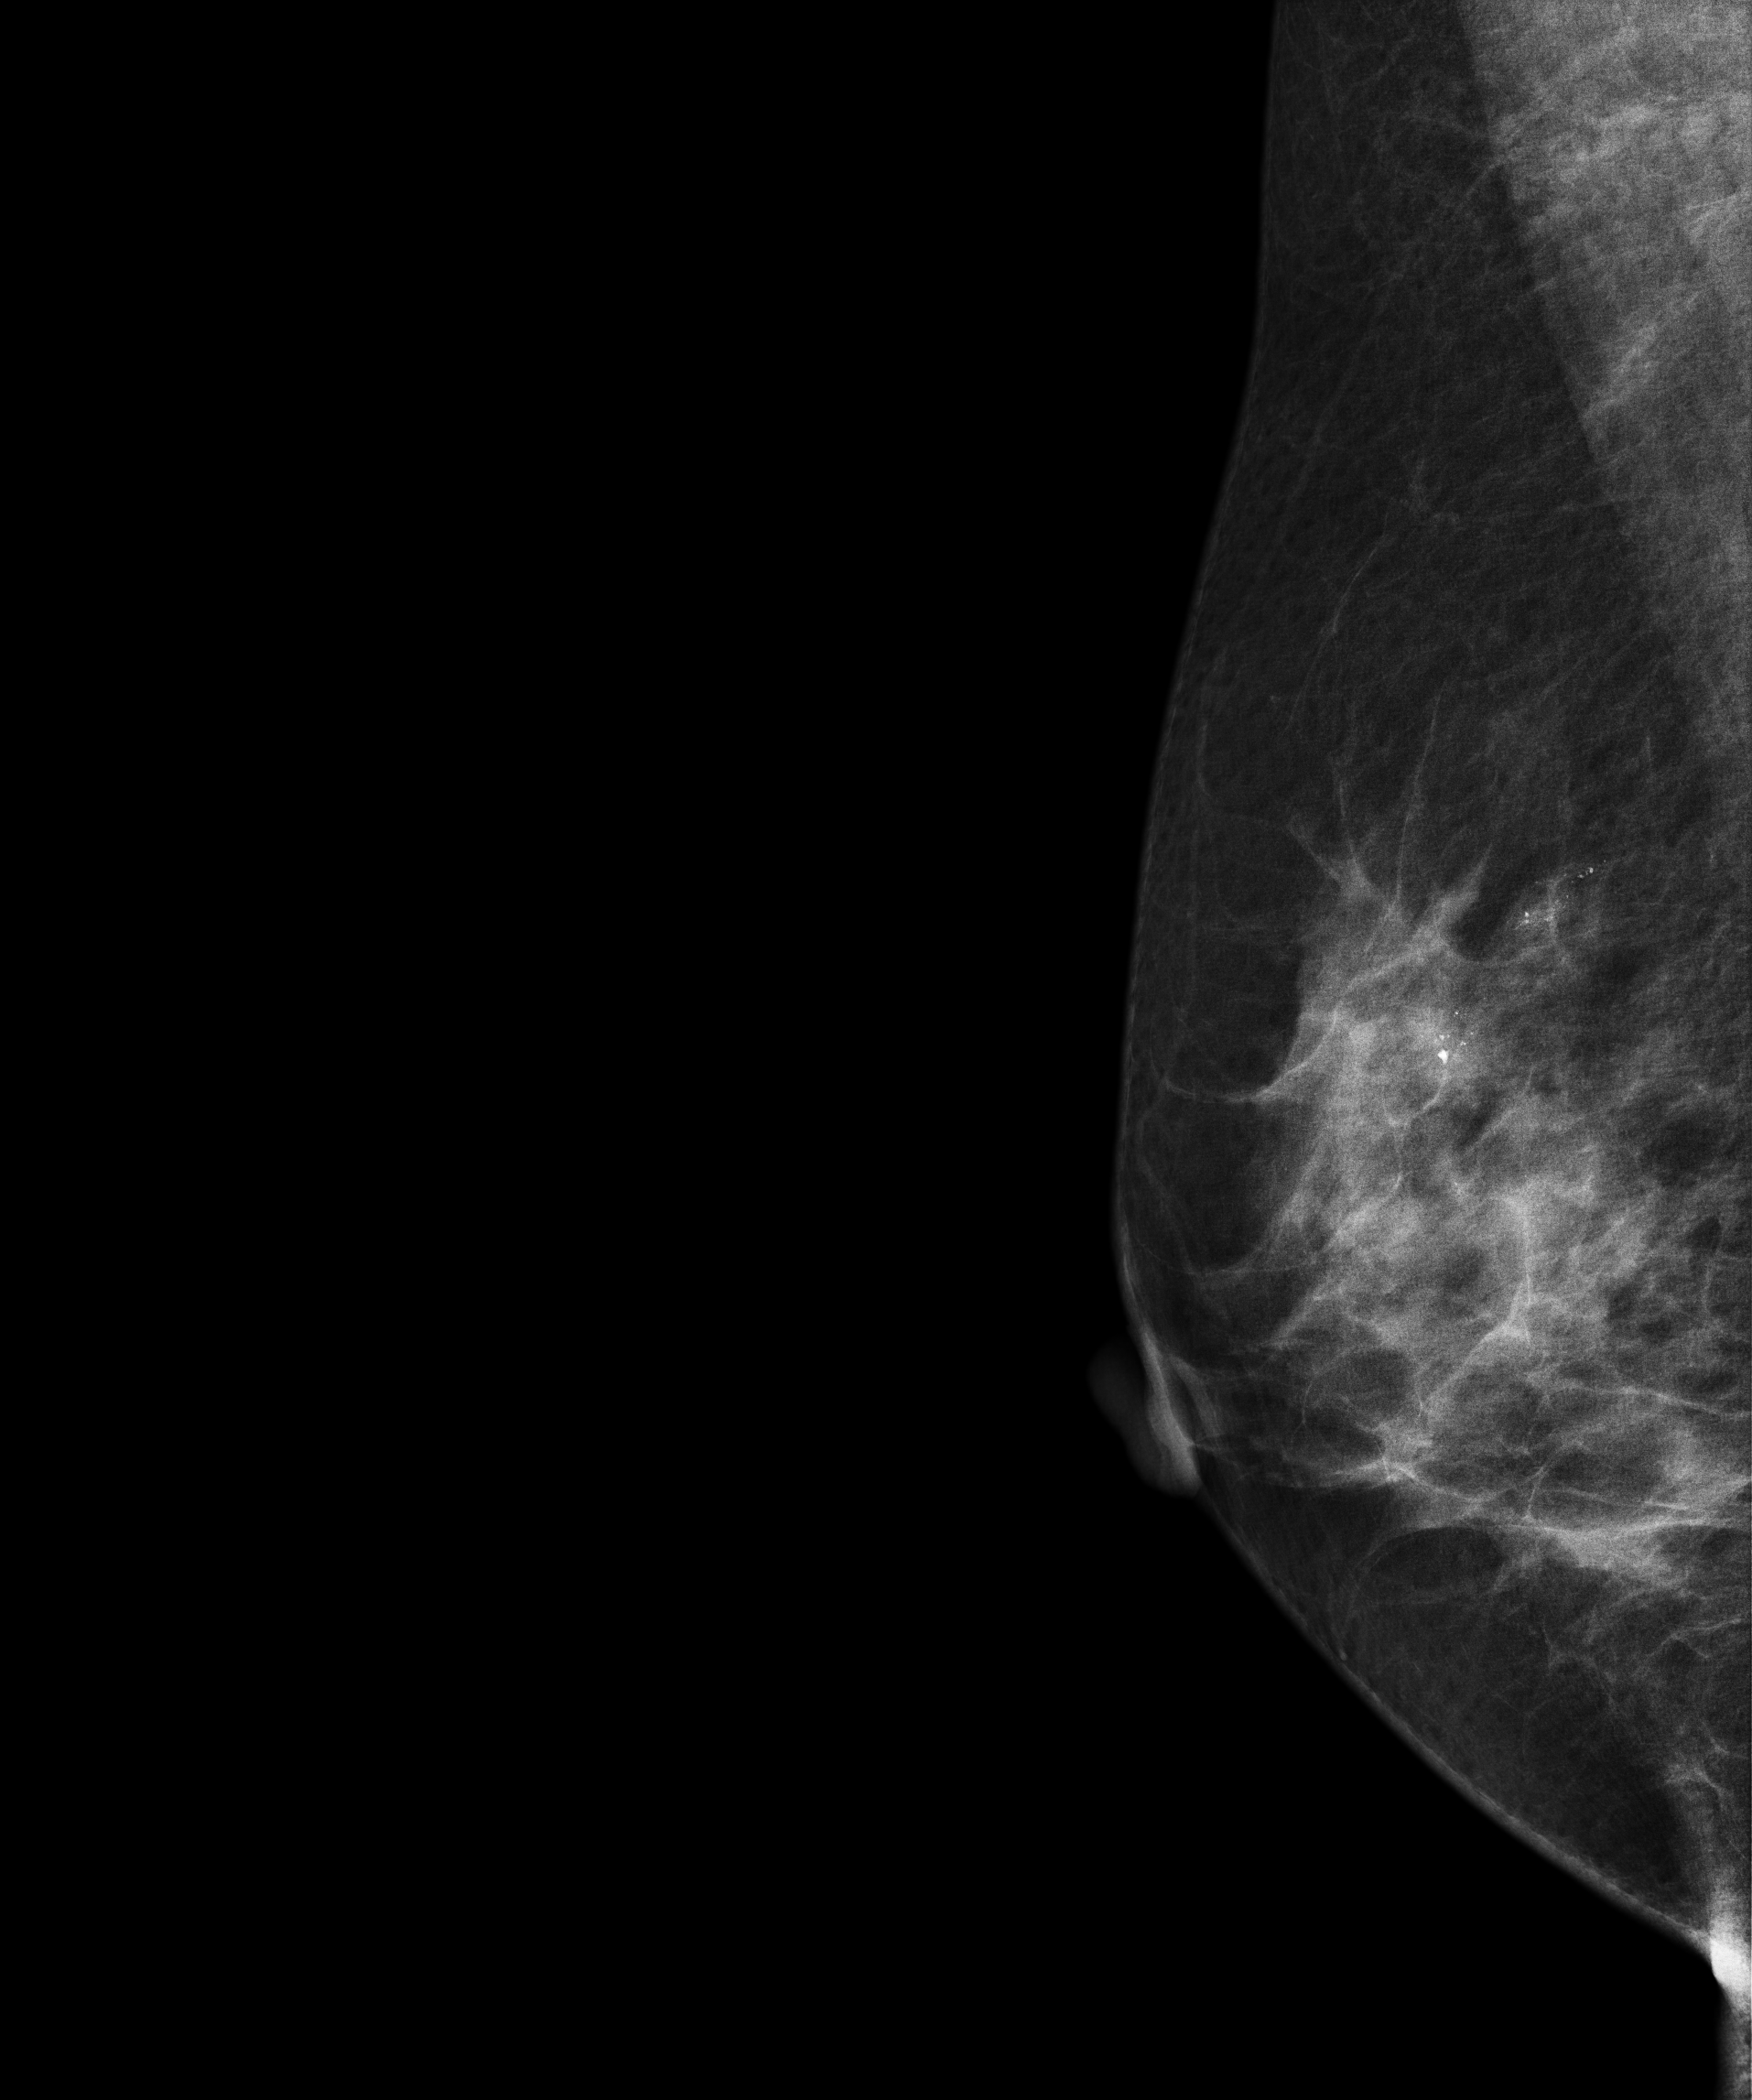
Digital mammography. Right breast, MLO projection. 45 y/o patient.
This breast has calcifications, histologically confirmed benign.